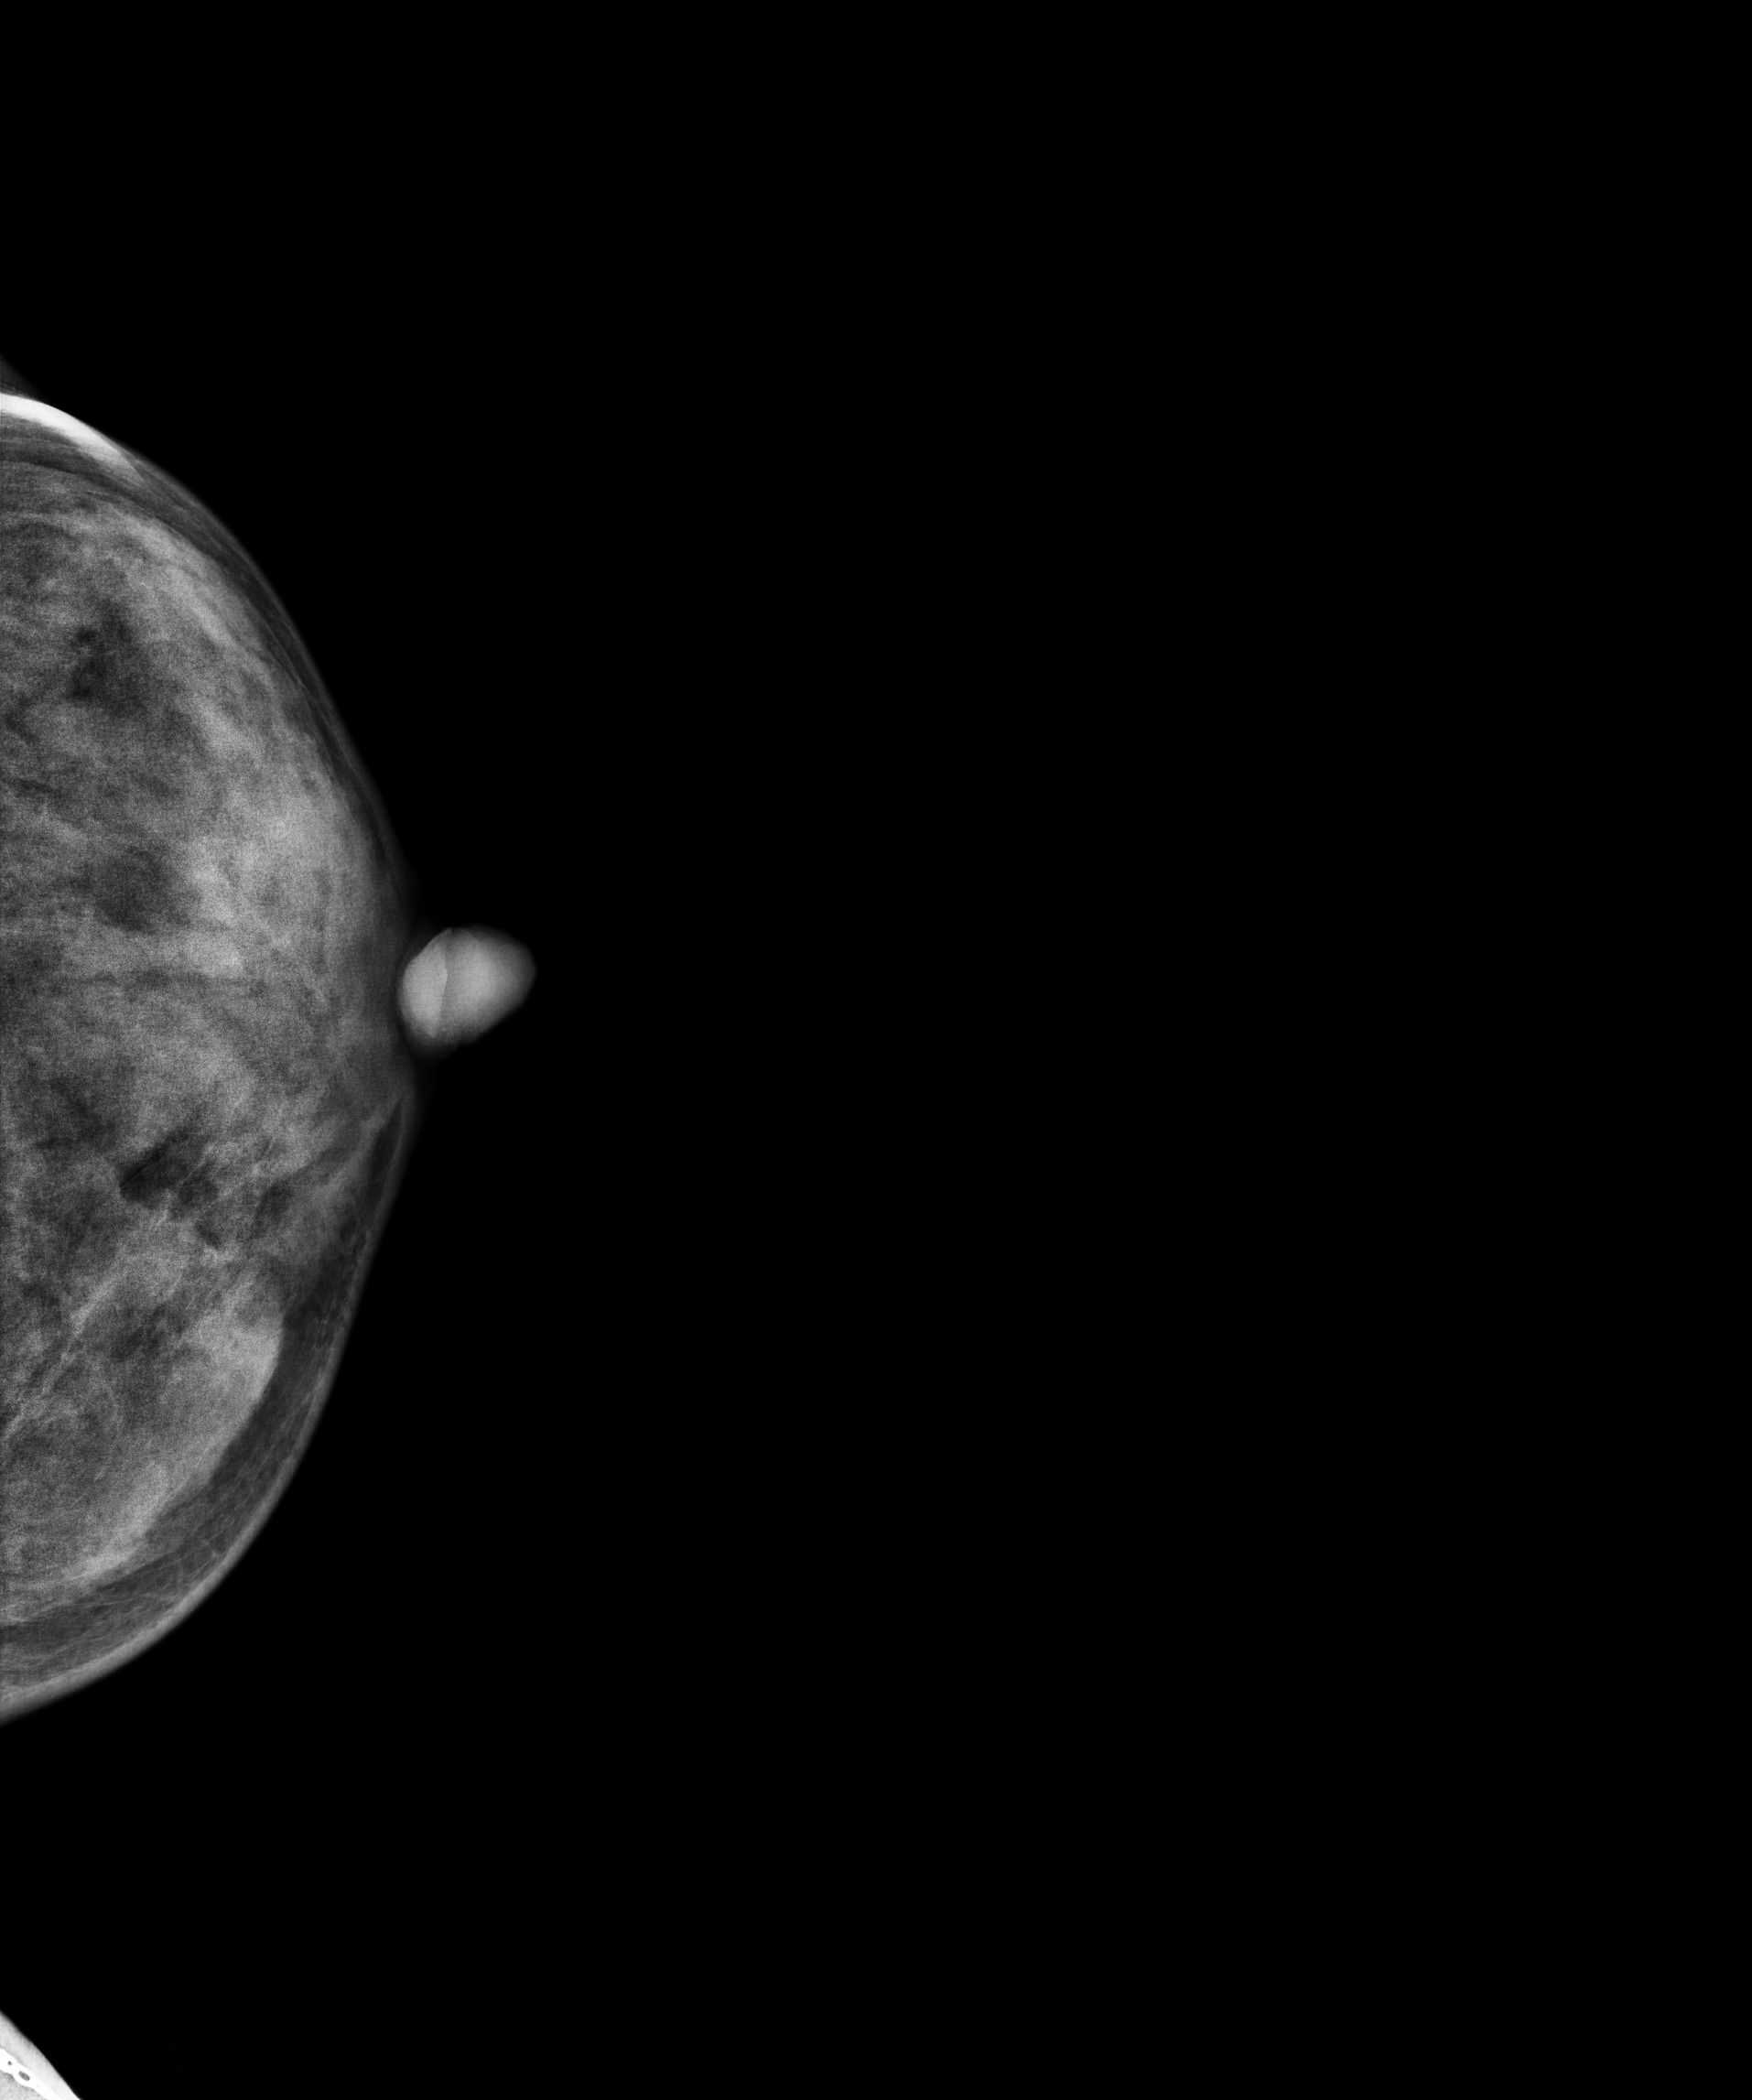
Digital mammography. Left breast, CC projection. 39 y/o patient.
This breast has a mass, histologically confirmed malignant.